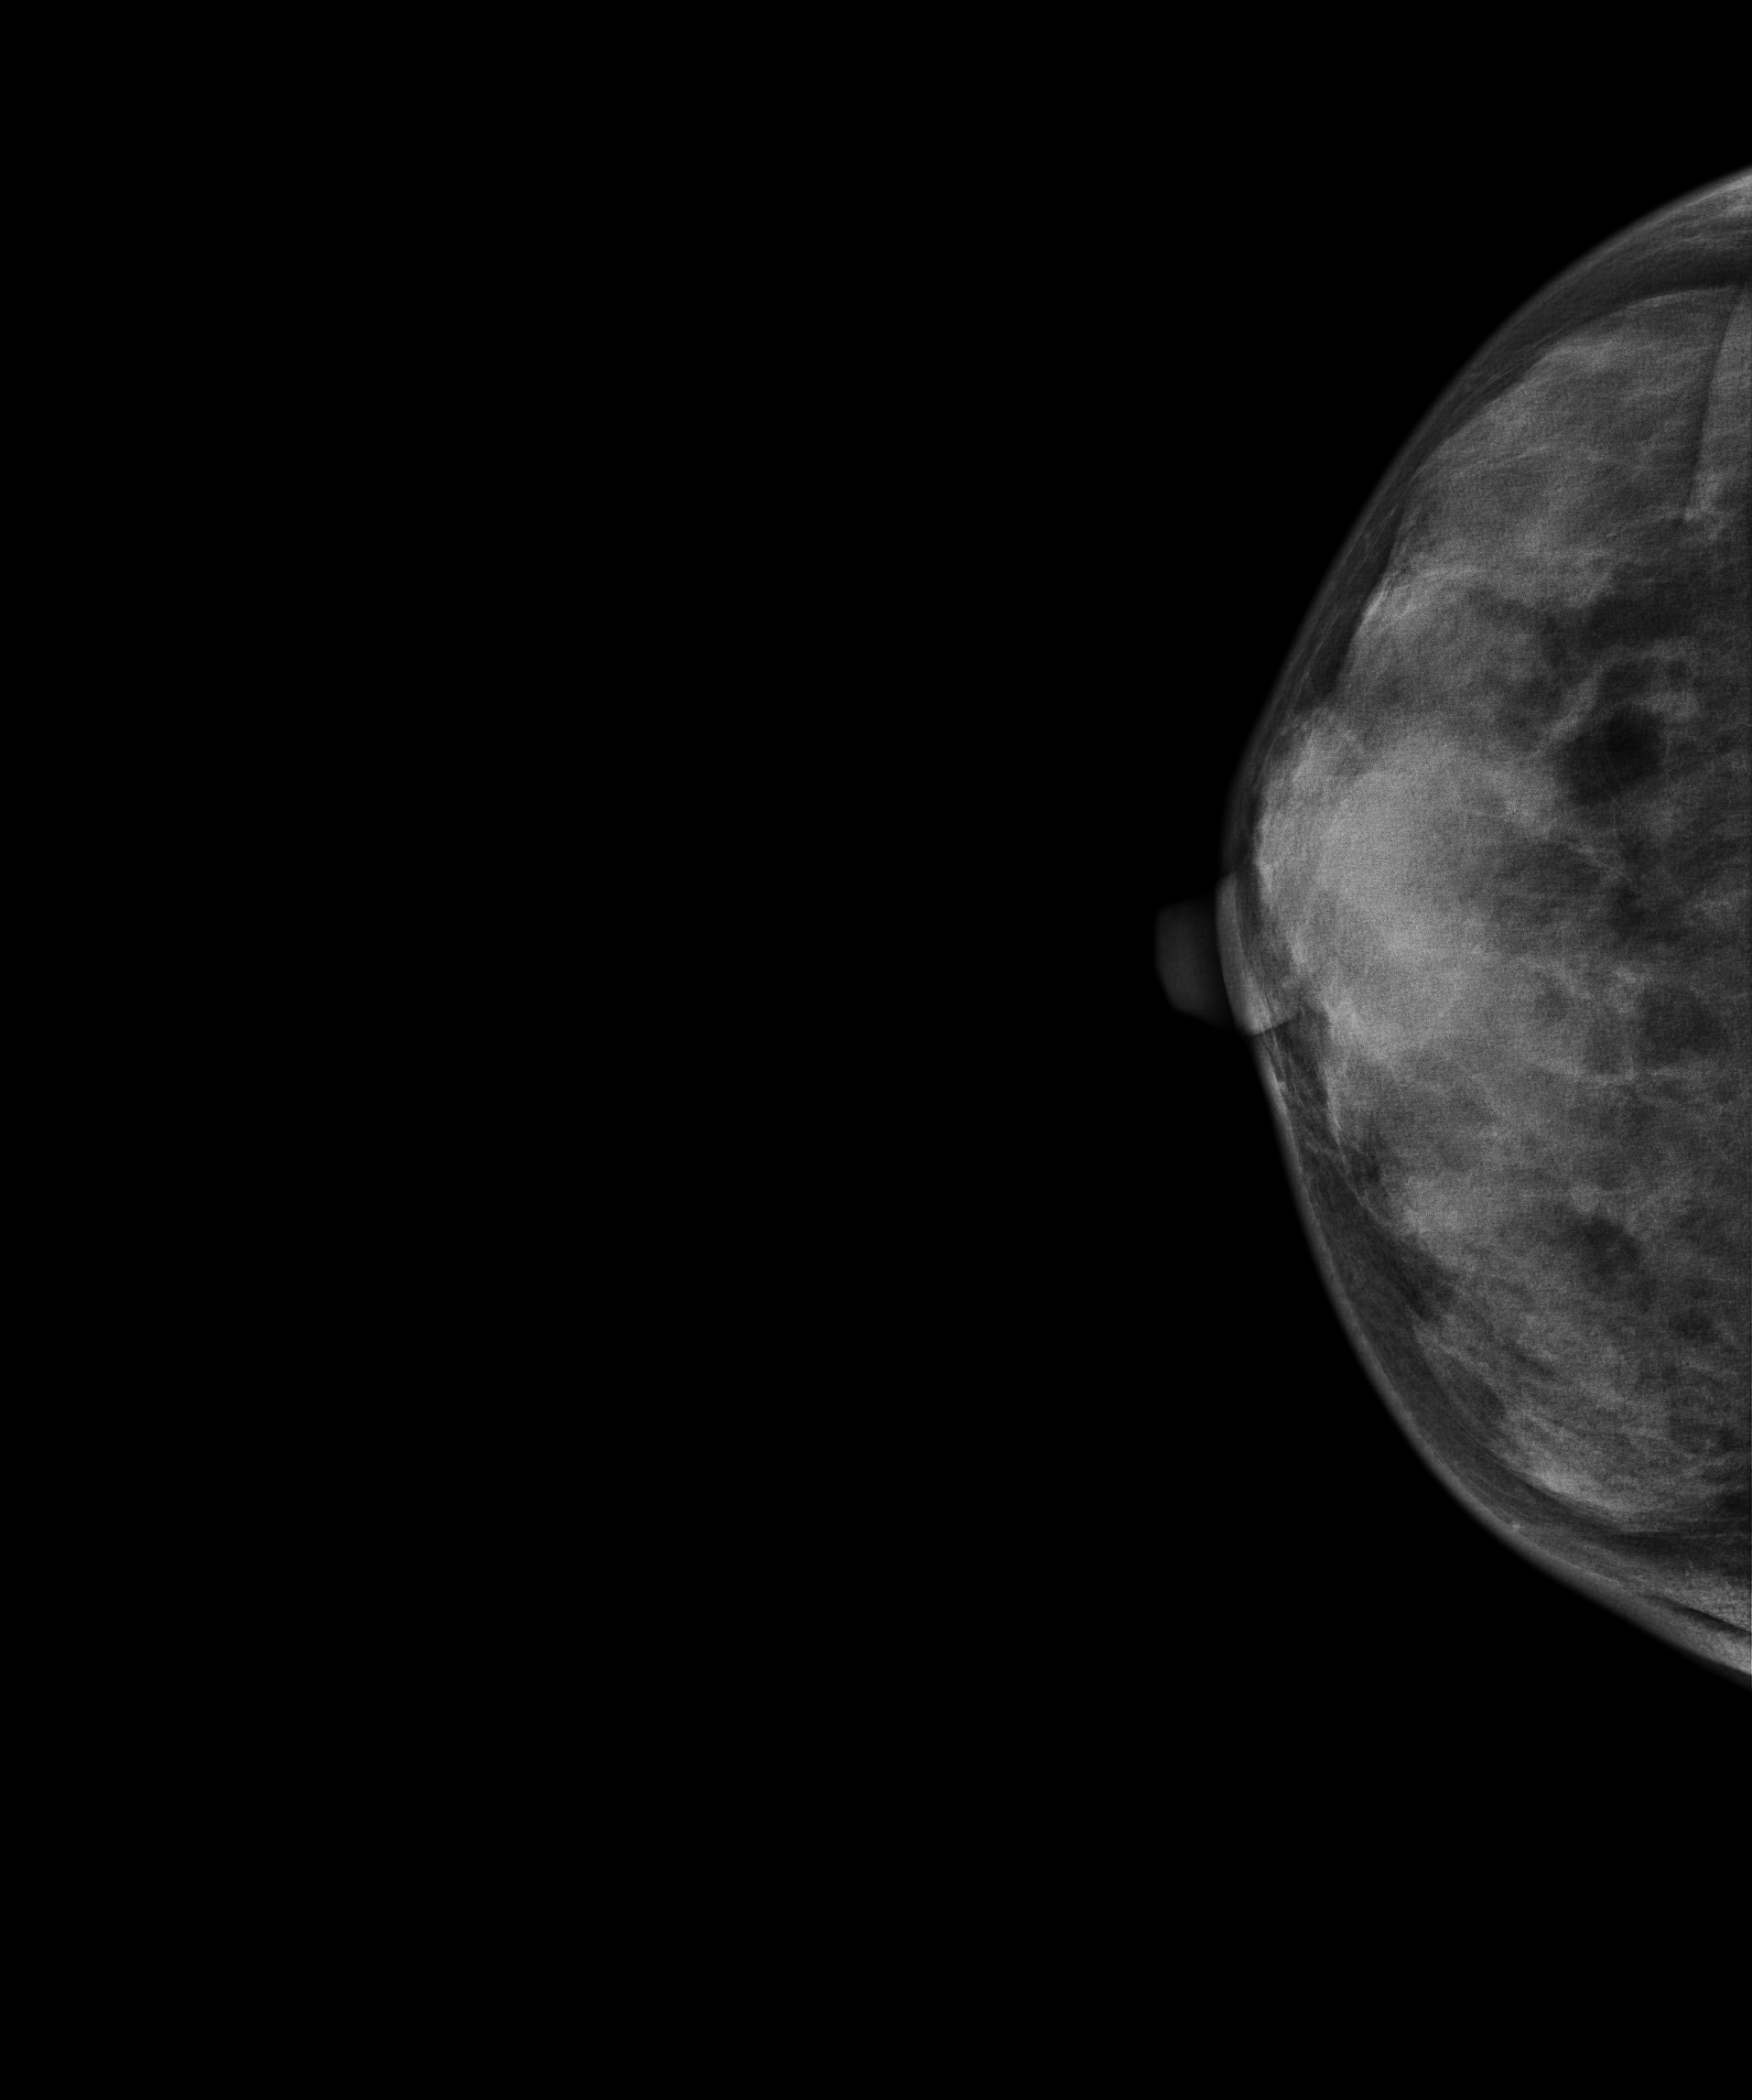
Mammogram, right breast, CC view. 38 y/o patient.
Contralateral breast — no documented abnormality on this side.